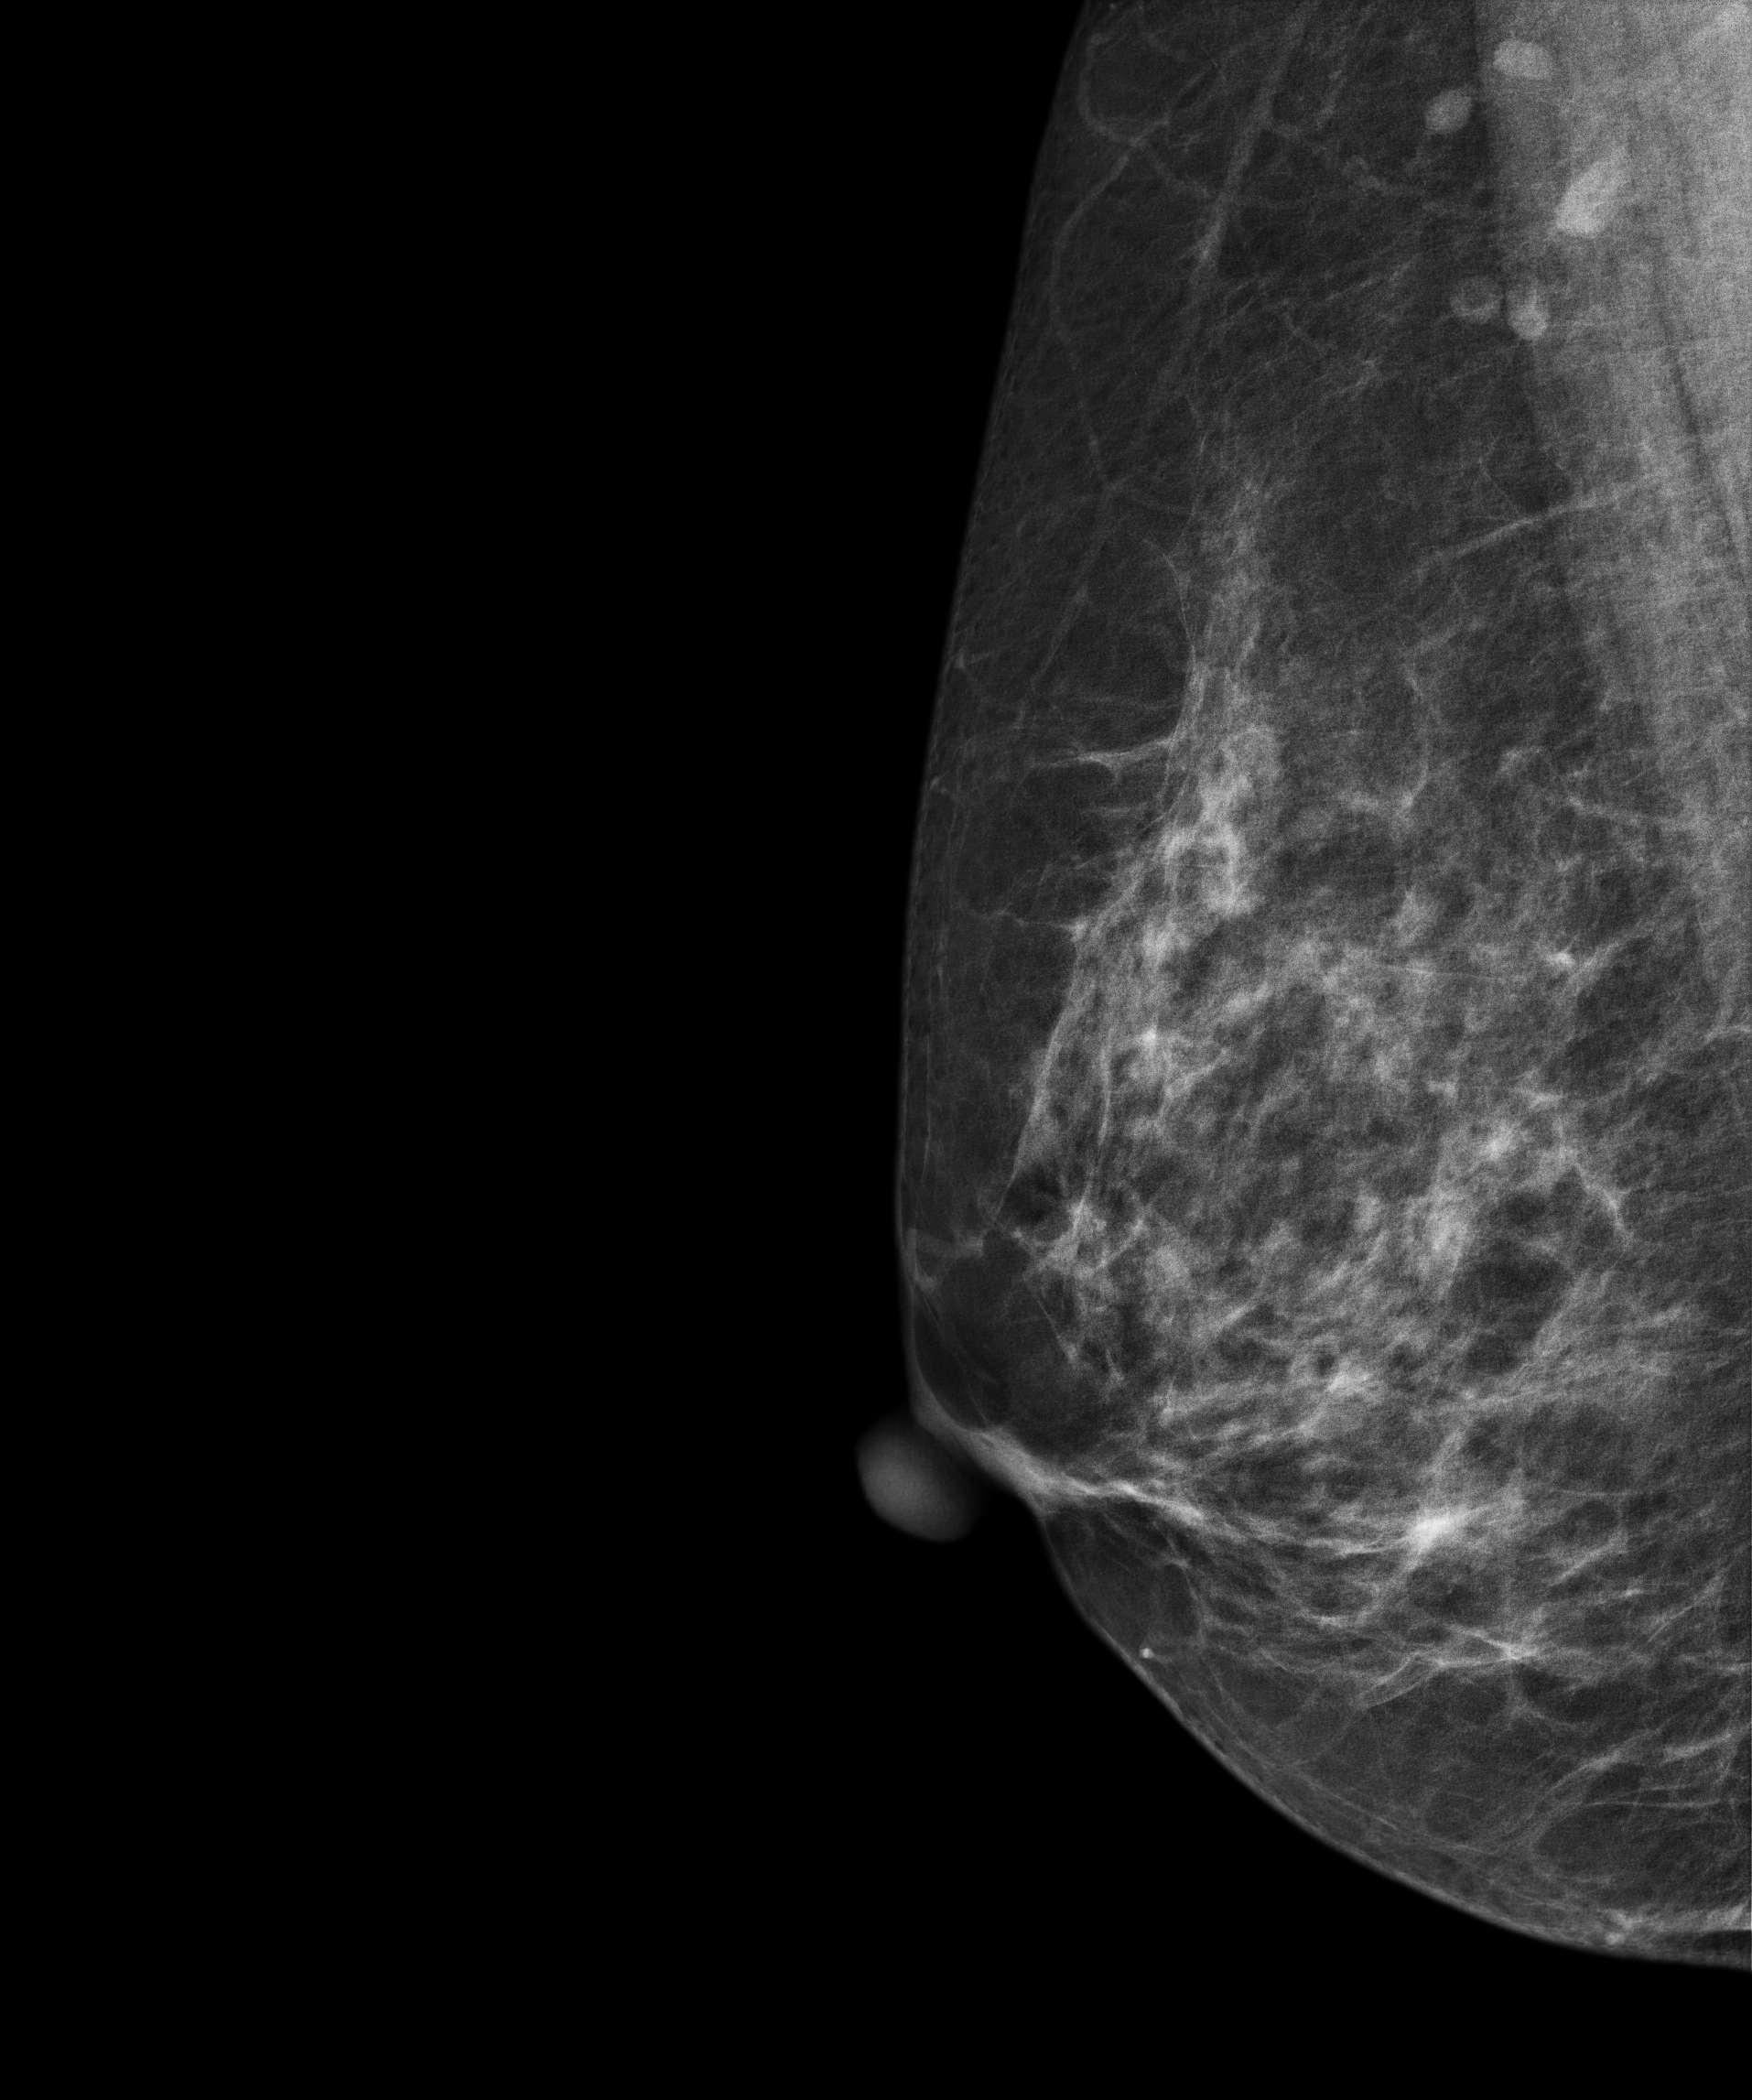
MLO mammogram of the right breast. 52 y/o patient.
Contralateral breast — no documented abnormality on this side.